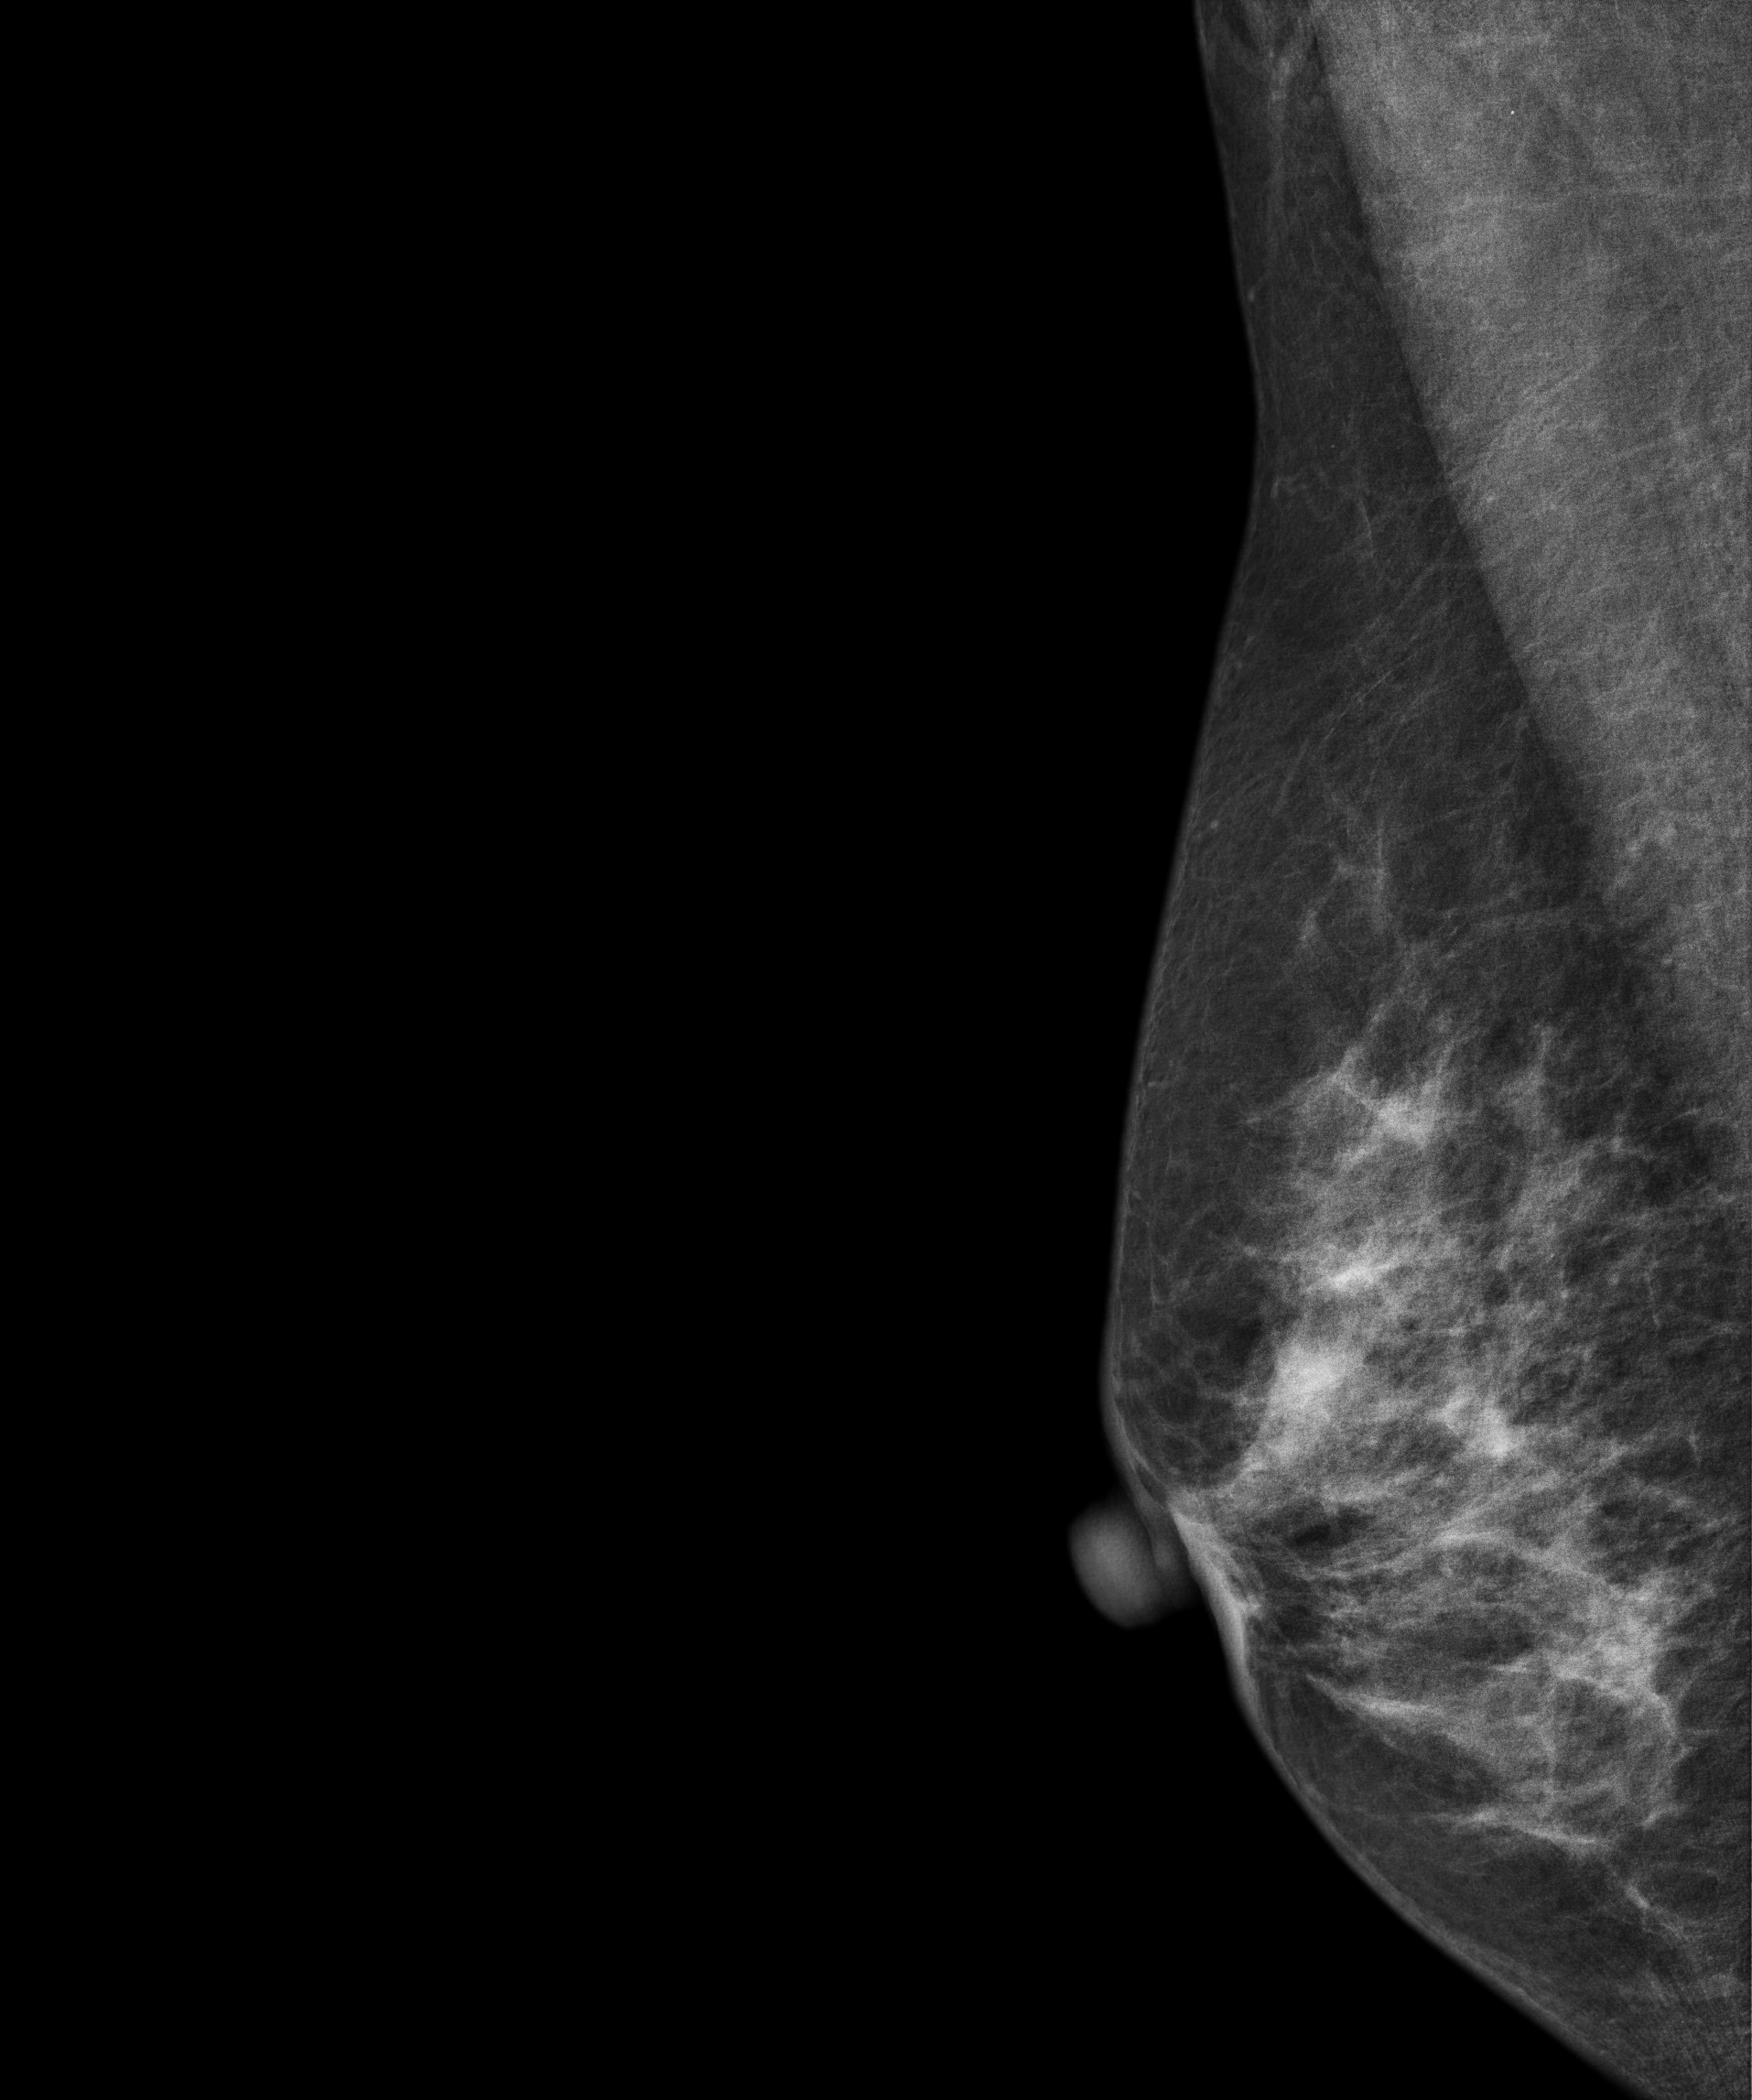
Mammogram — right MLO. 64-year-old patient.
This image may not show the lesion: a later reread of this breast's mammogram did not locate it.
This breast has a mass, biopsy-proven benign.